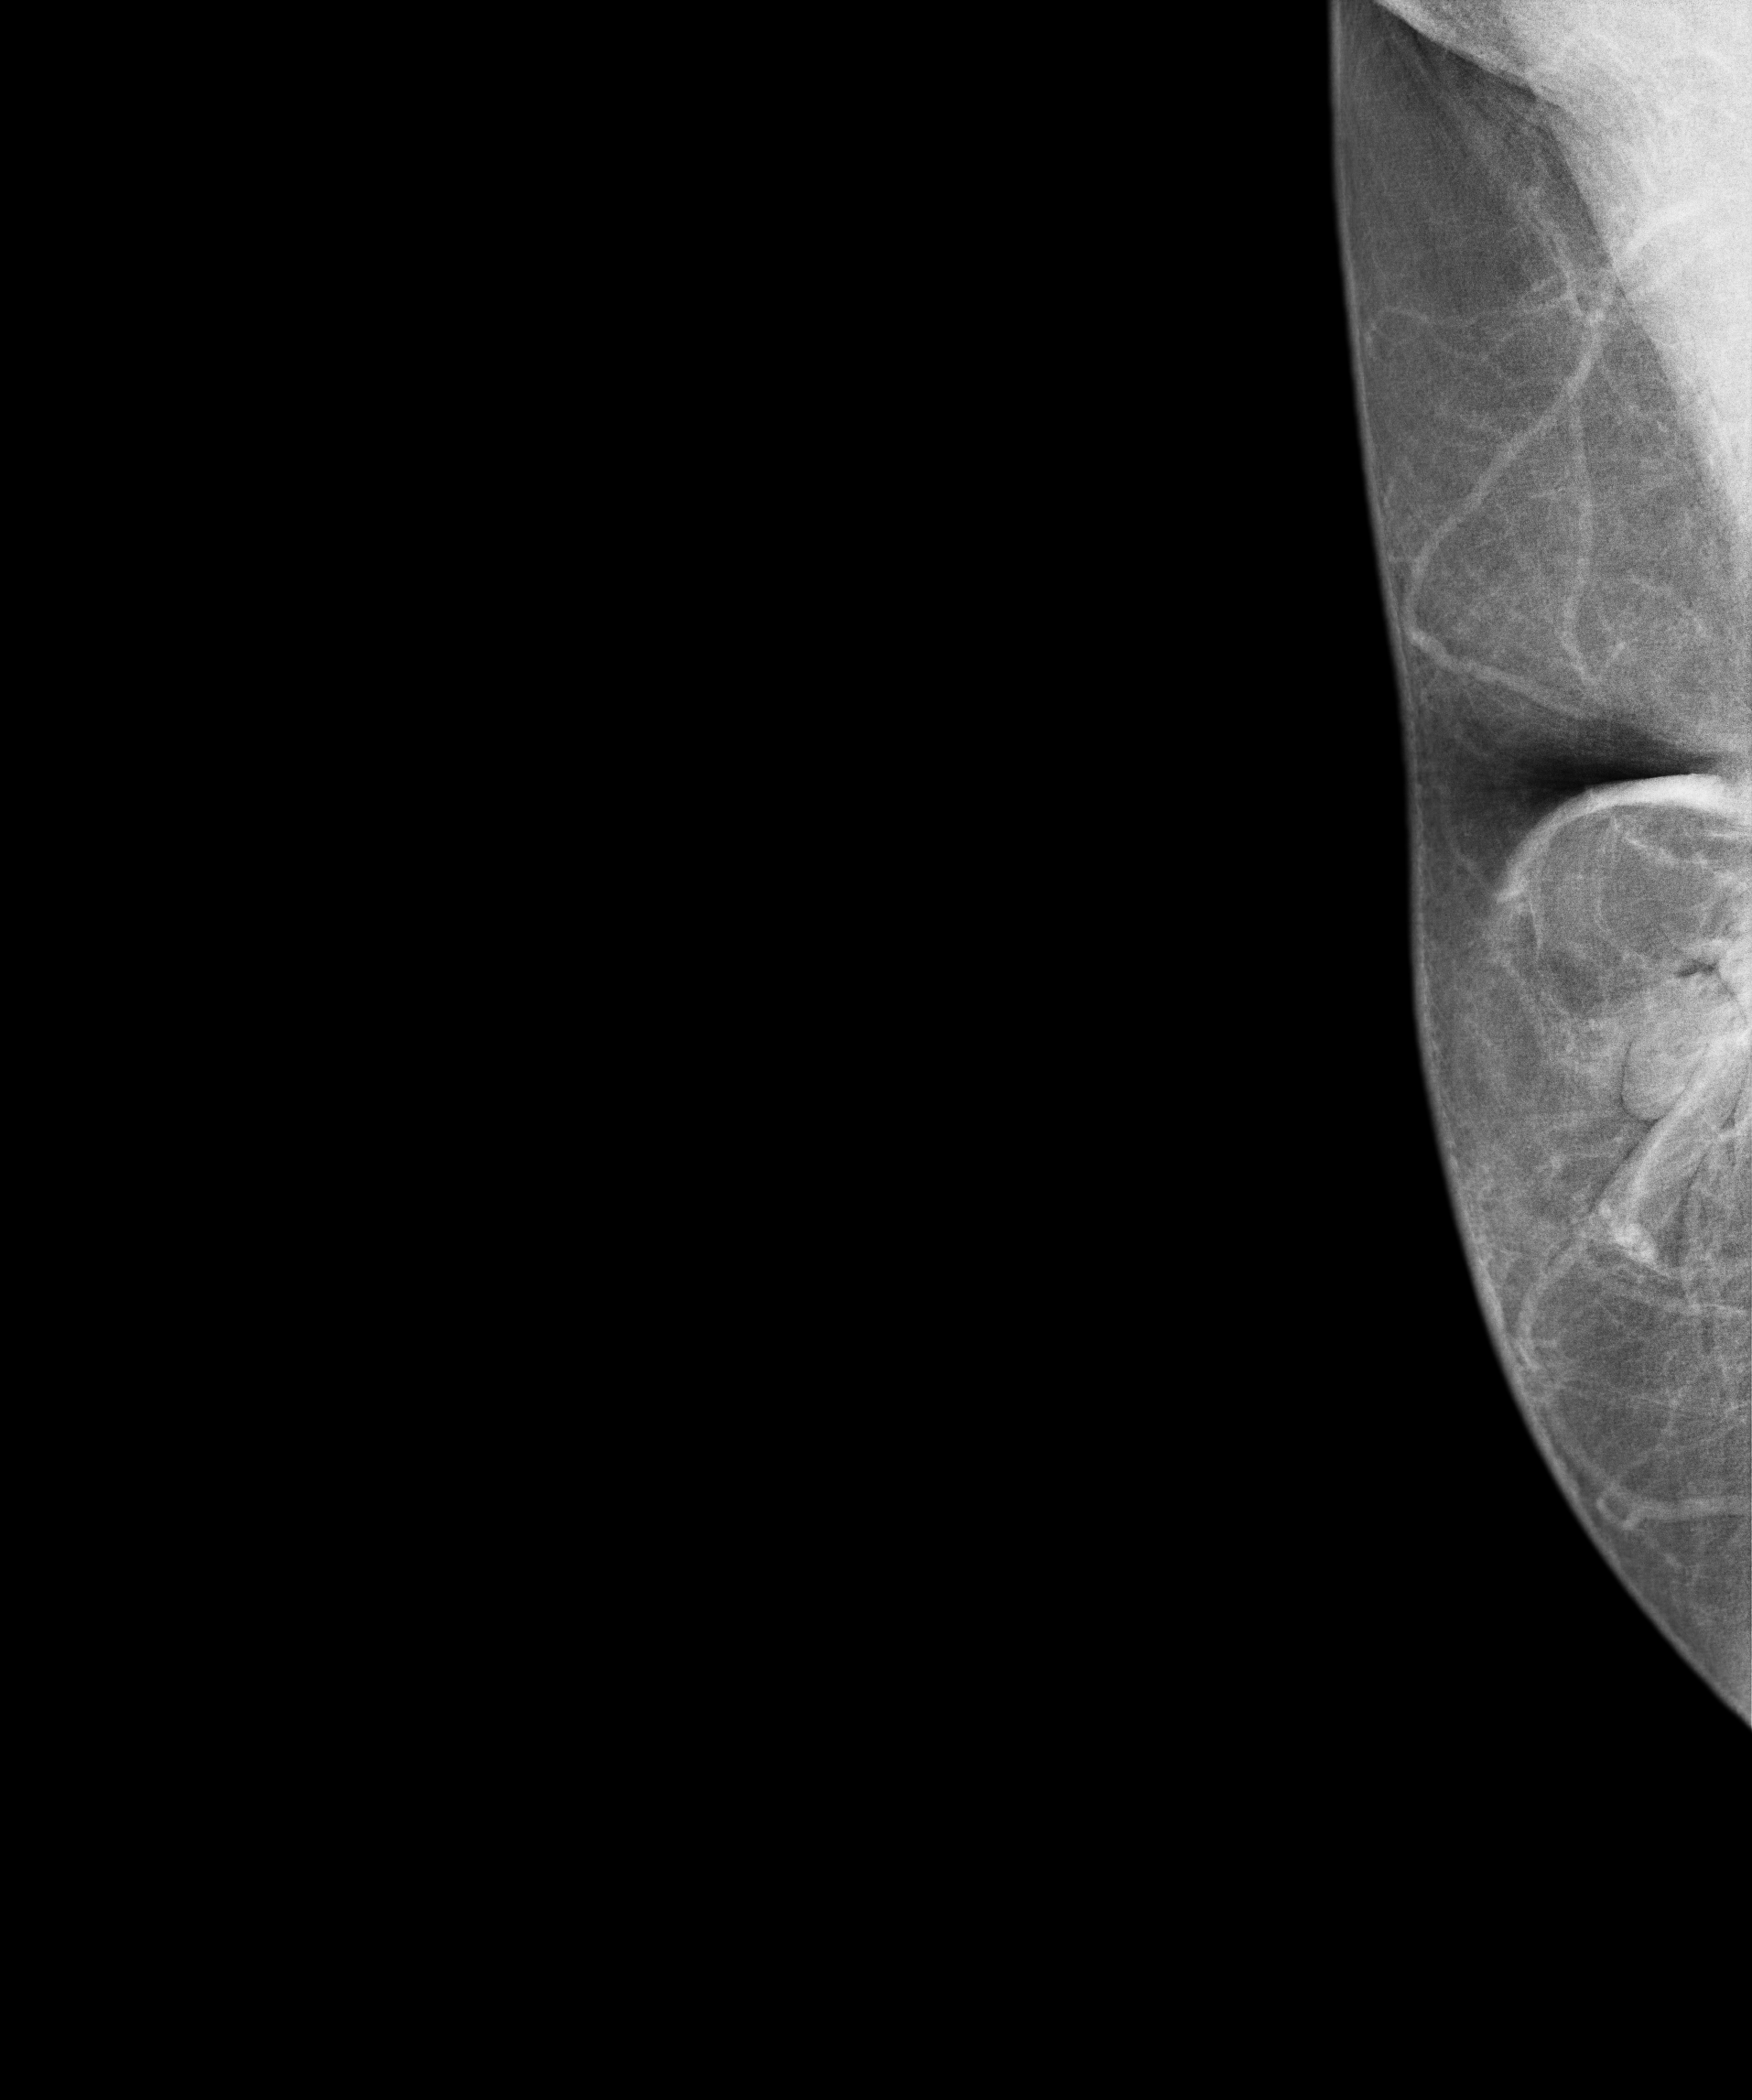
MLO mammogram of the right breast. 66 y/o patient.
This breast has a mass, biopsy-proven malignant. Molecular subtype: luminal A.